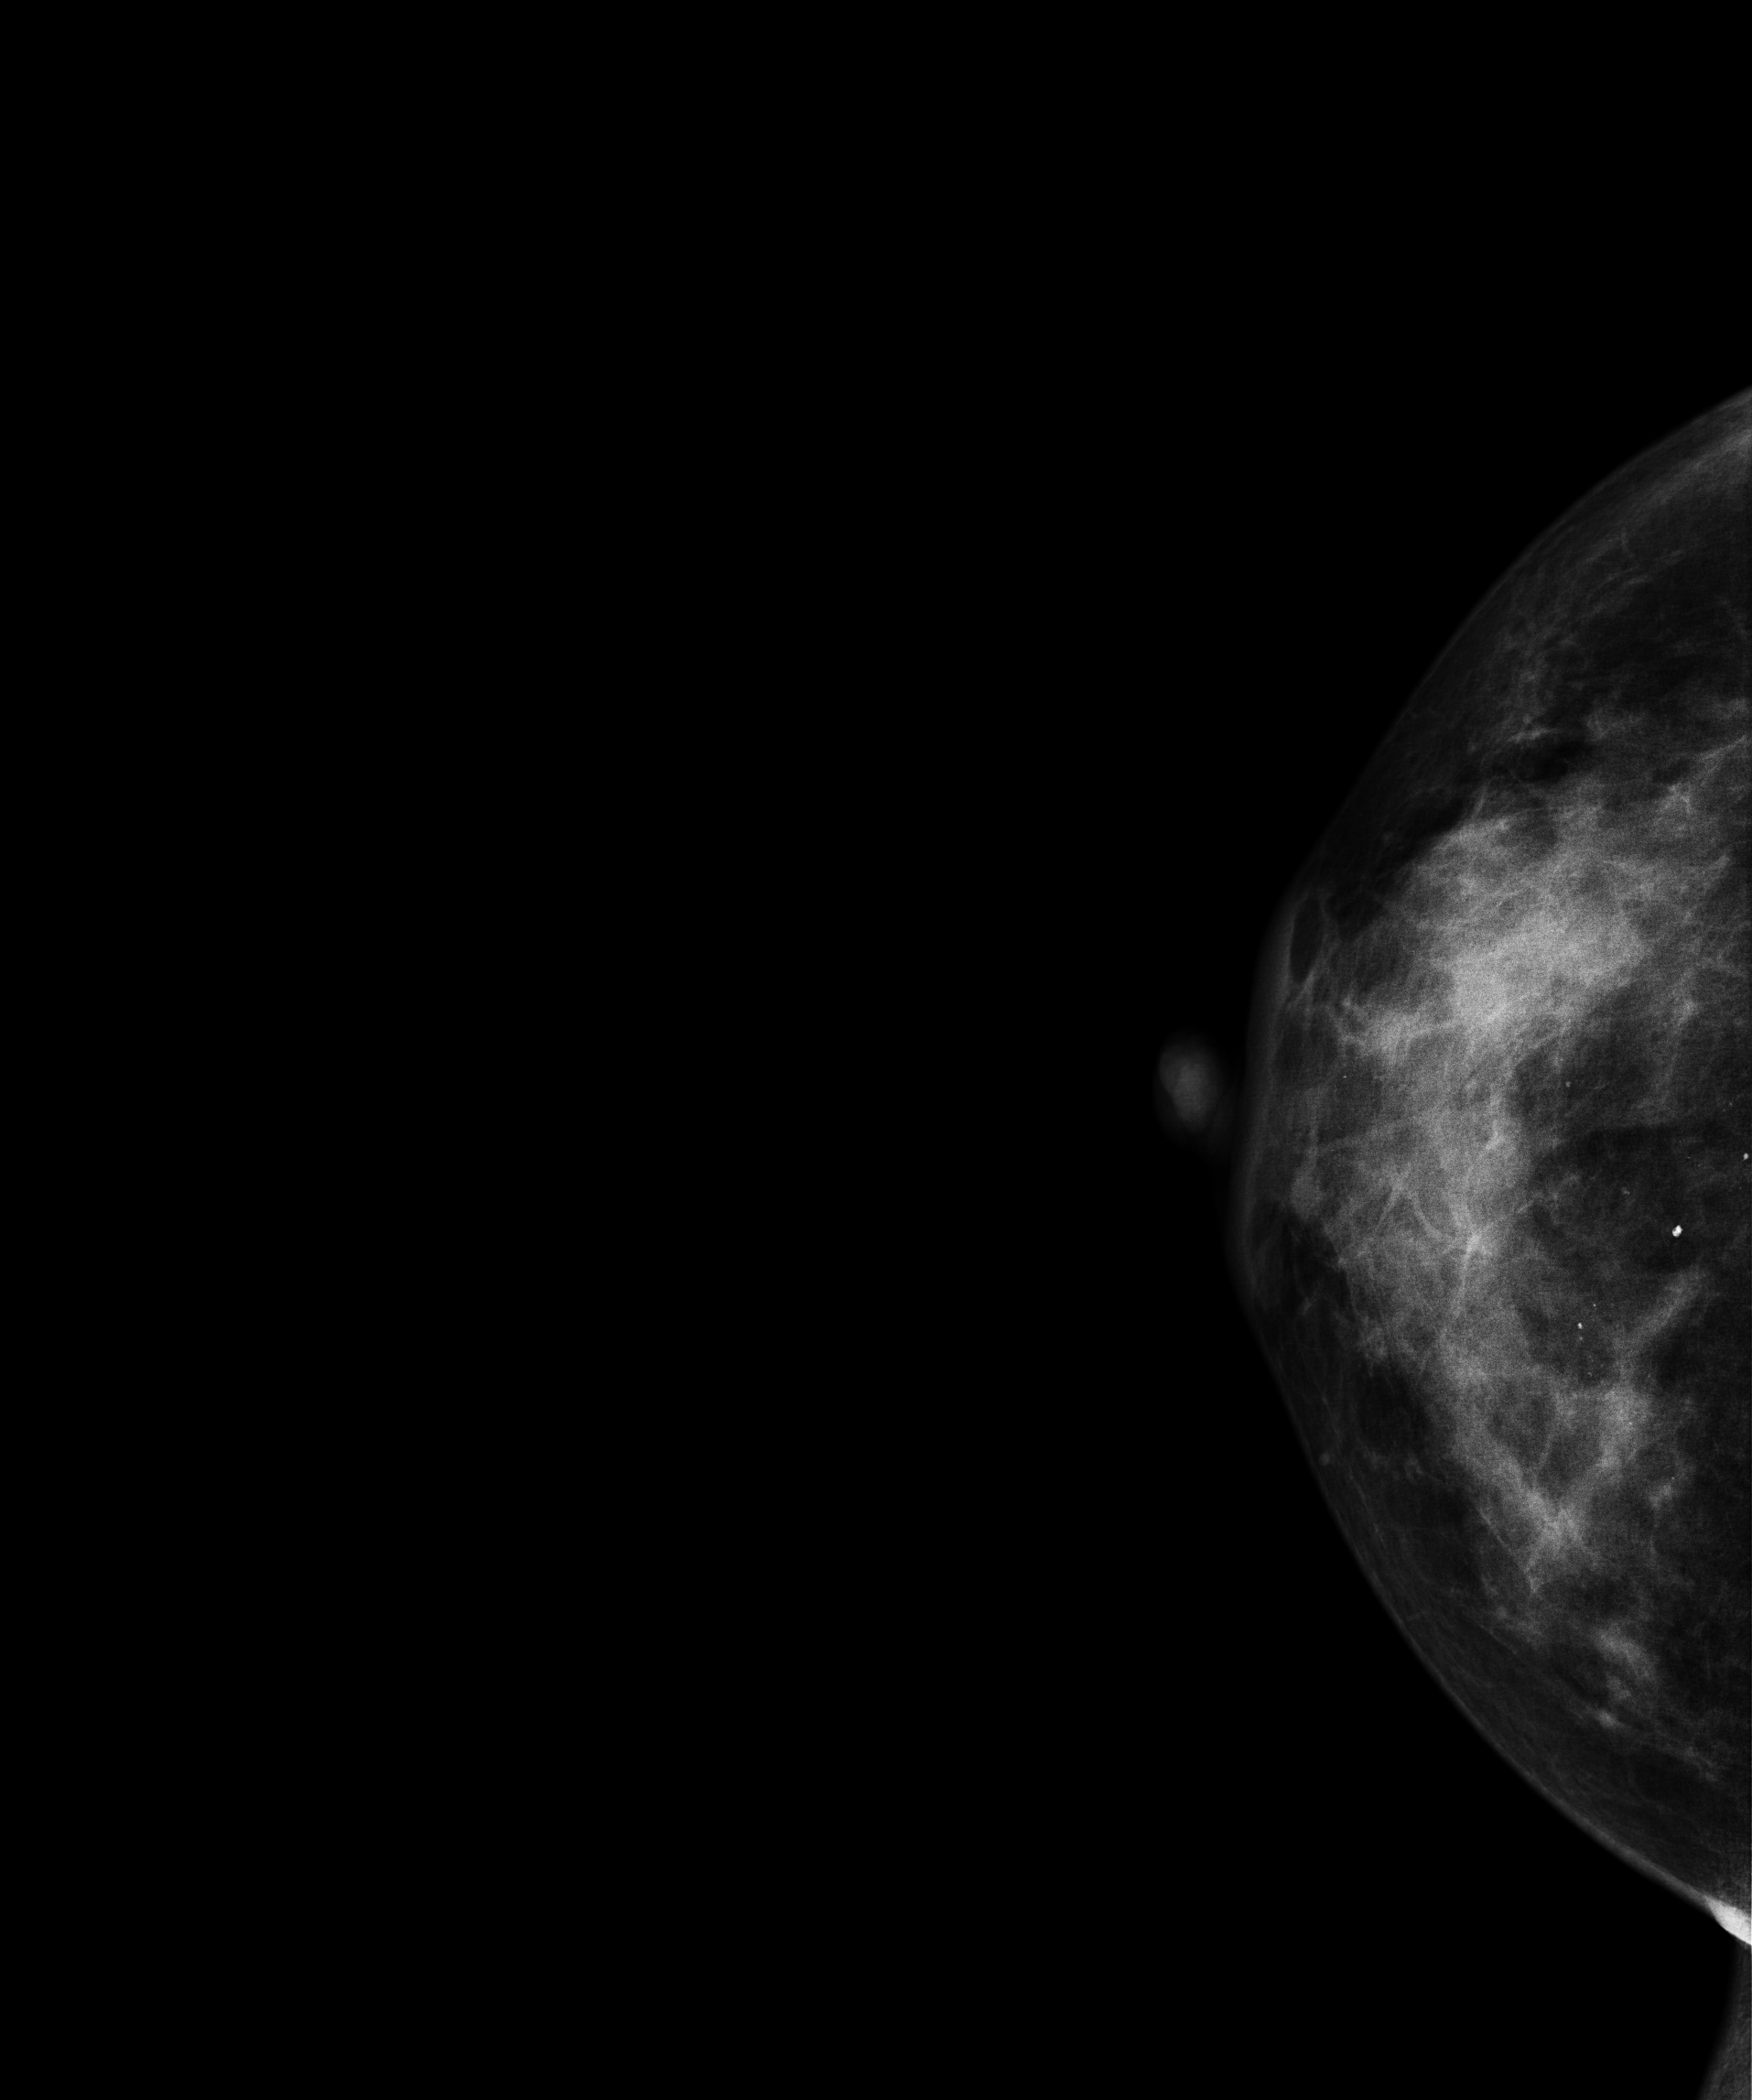
Mammogram, right breast, cranio-caudal view. 43 y/o patient.
This breast has a mass and calcifications, histologically confirmed benign.